Digital mammography. Right breast, cranio-caudal projection. 31-year-old patient.
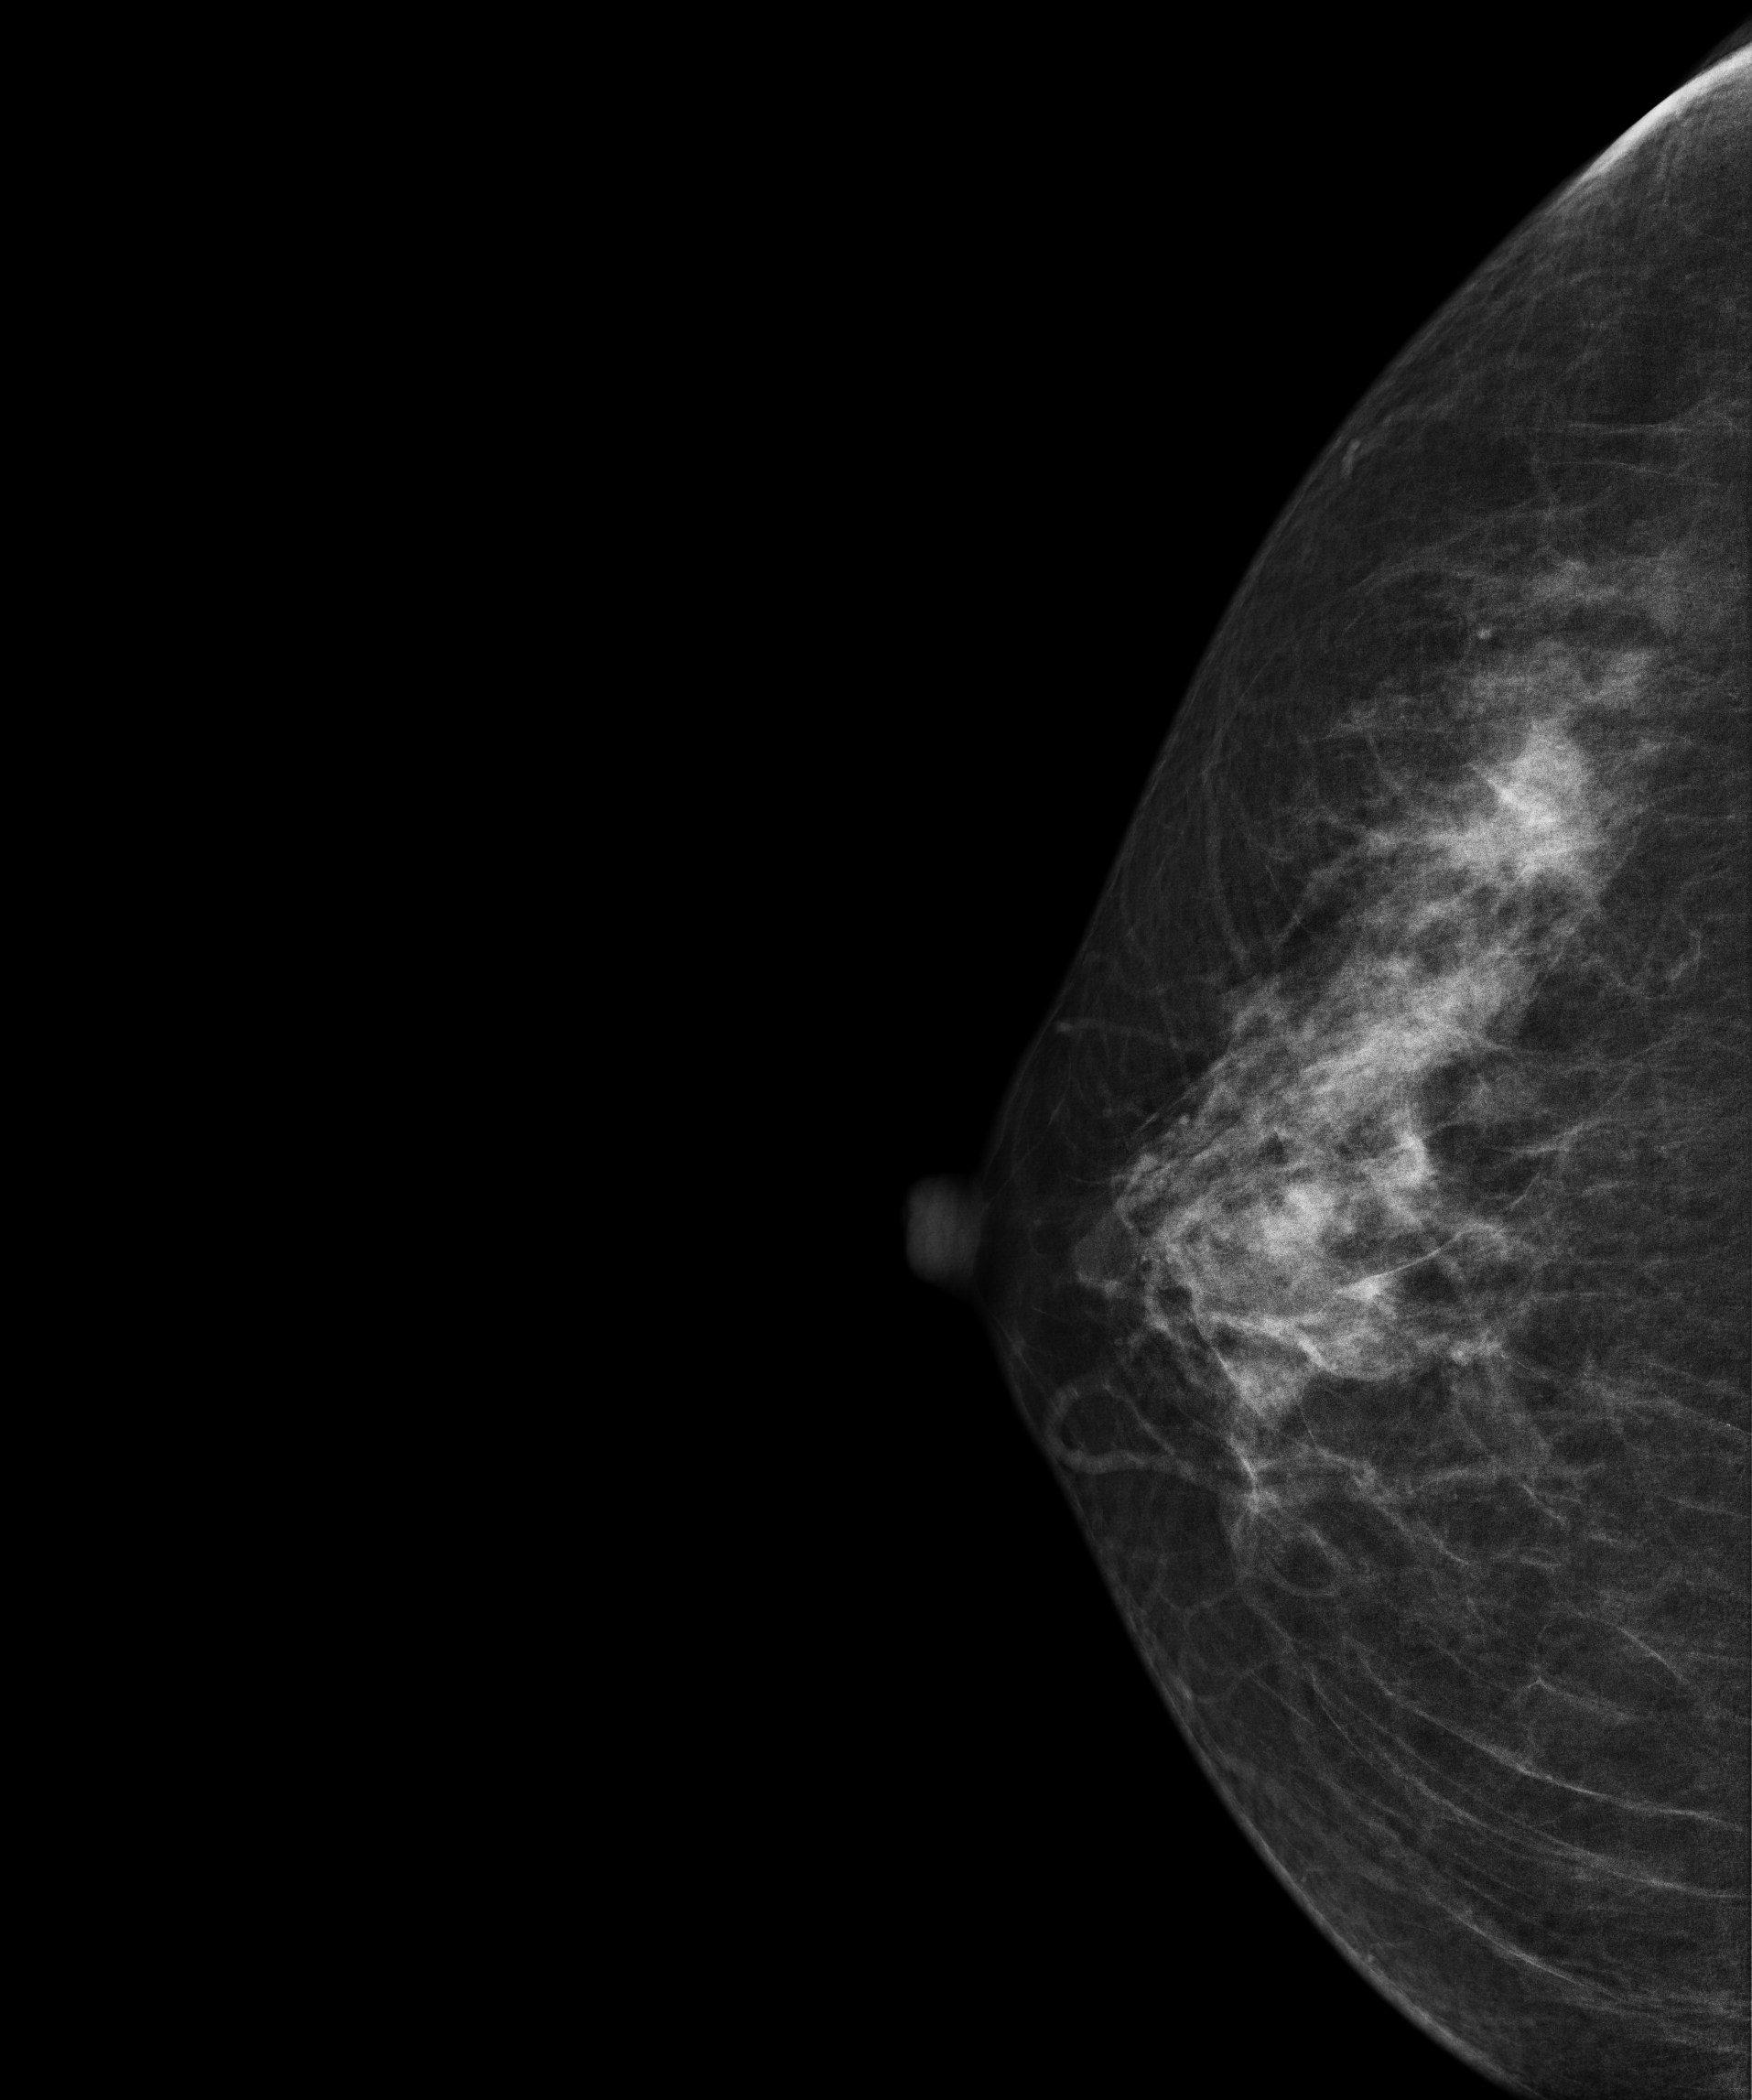
Contralateral breast — no documented abnormality on this side.